Mammogram, right breast, CC view. 55-year-old patient.
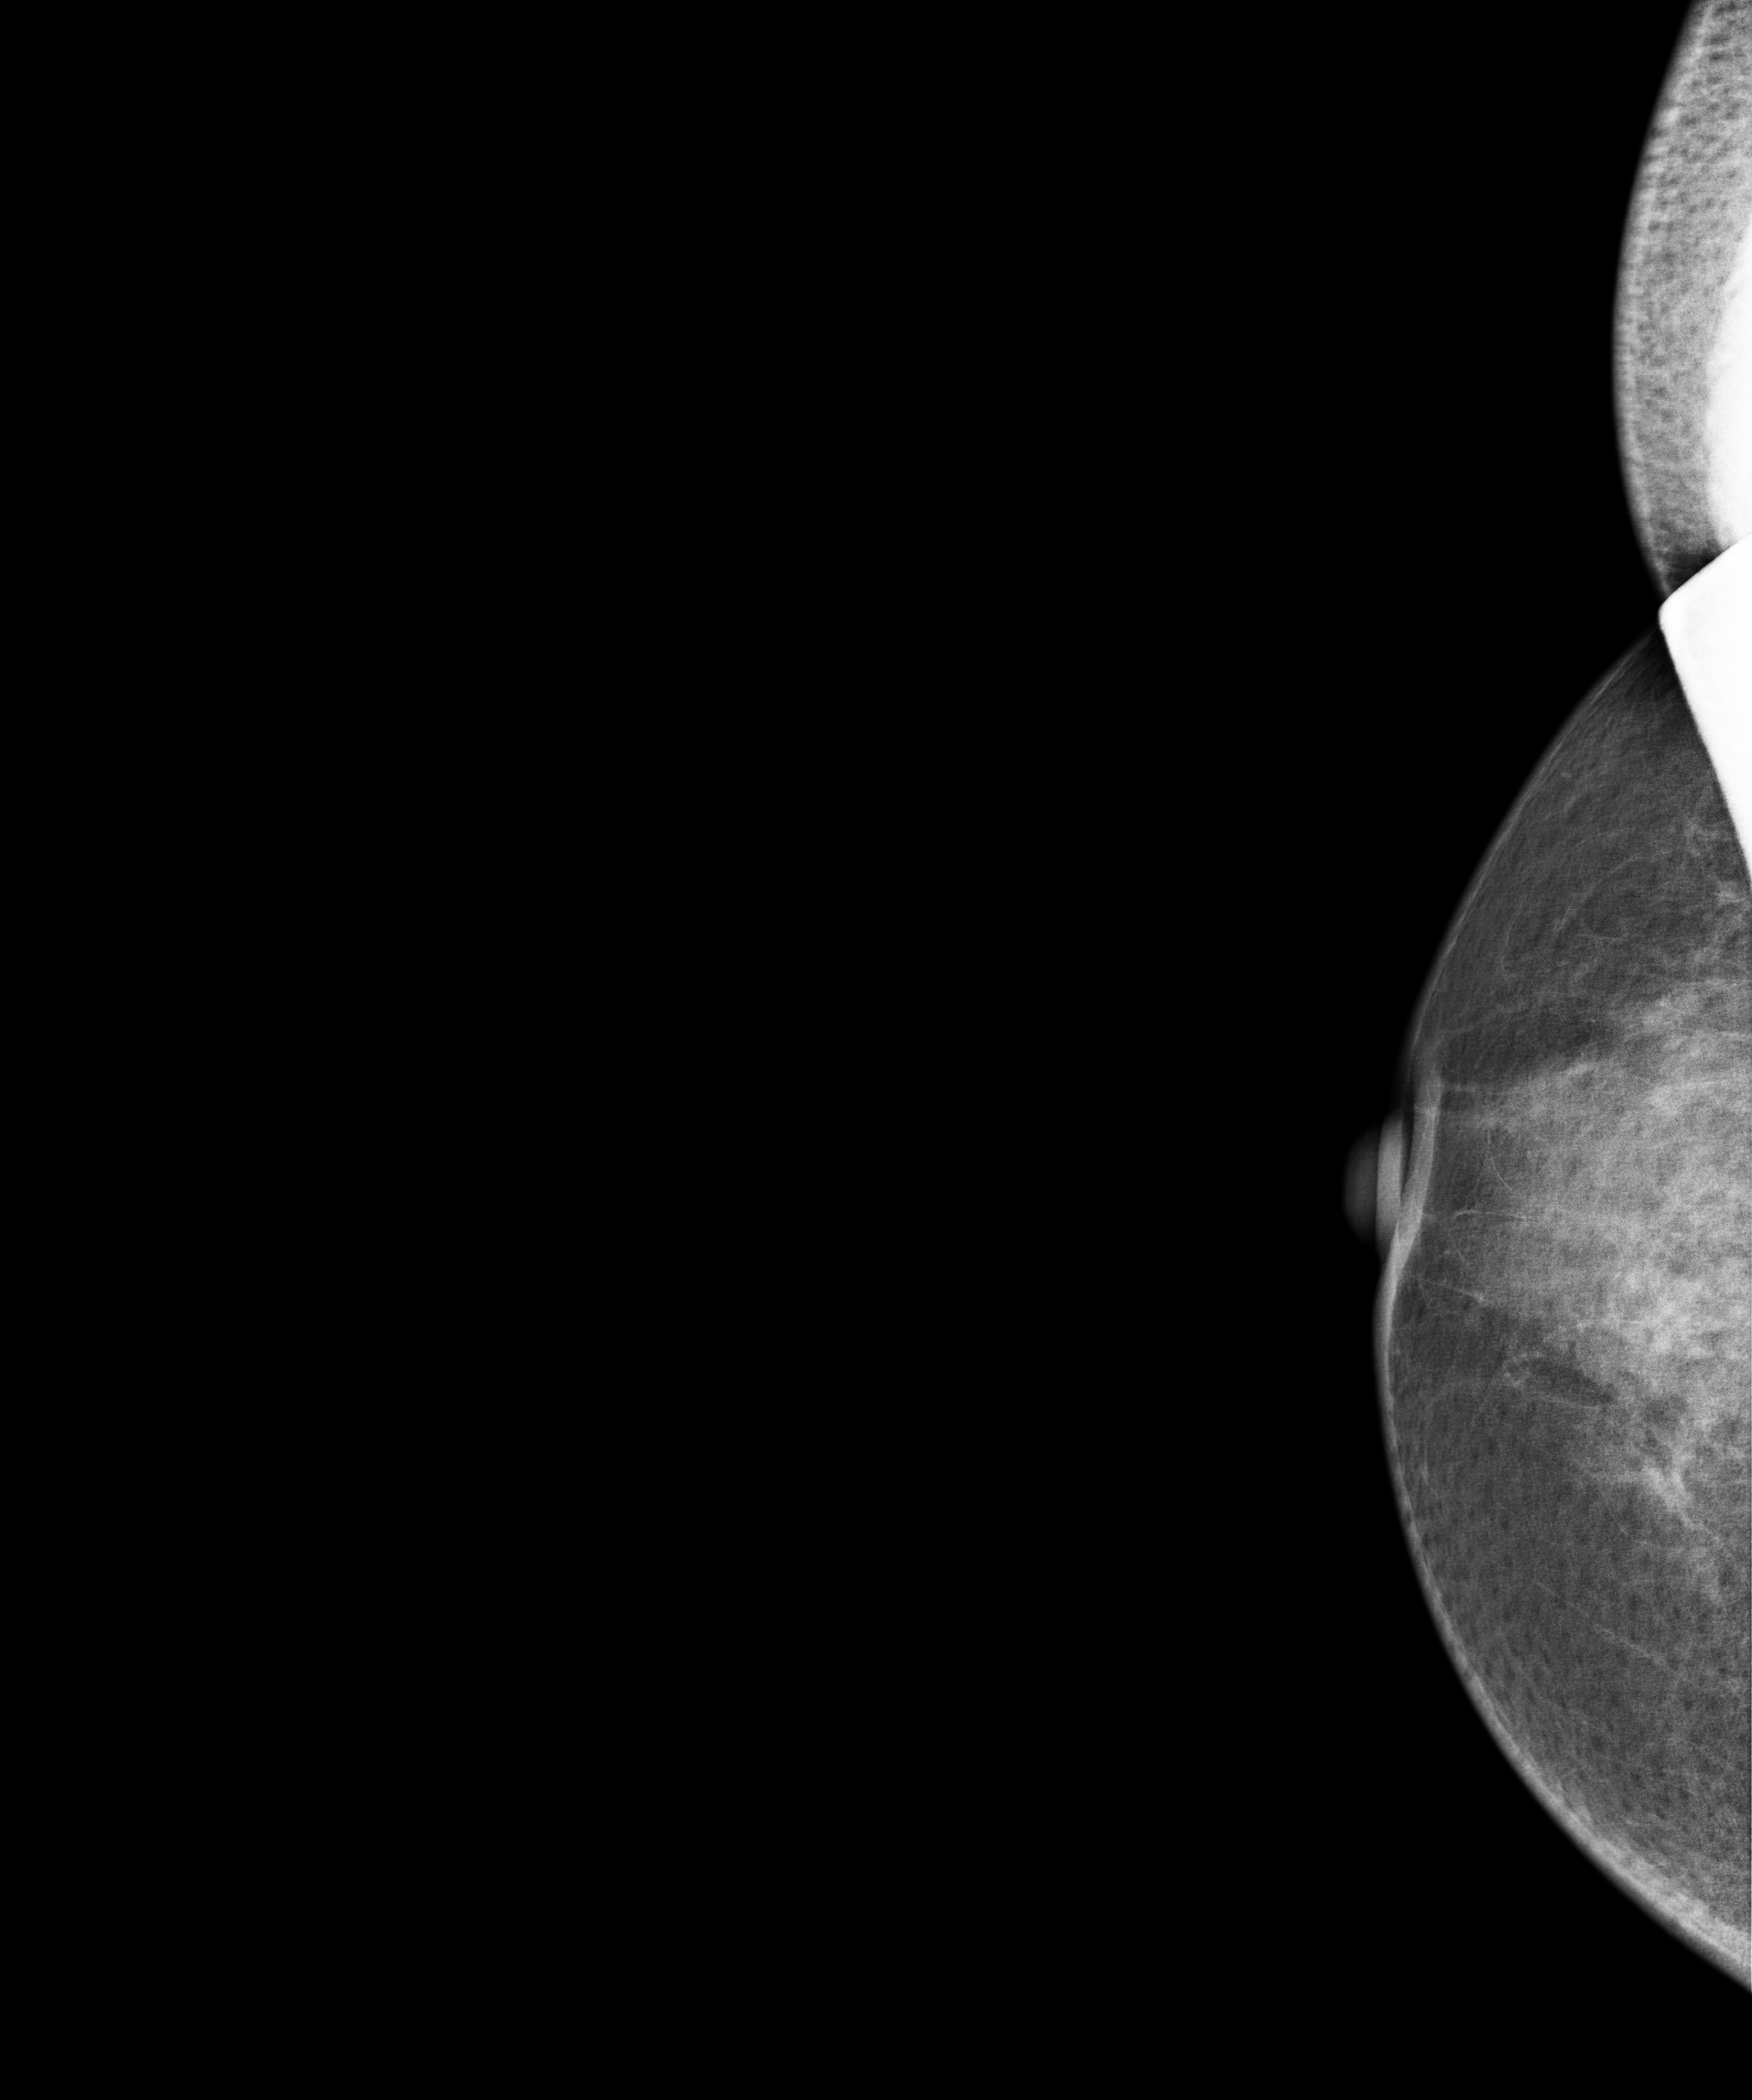
Contralateral breast — no documented abnormality on this side.